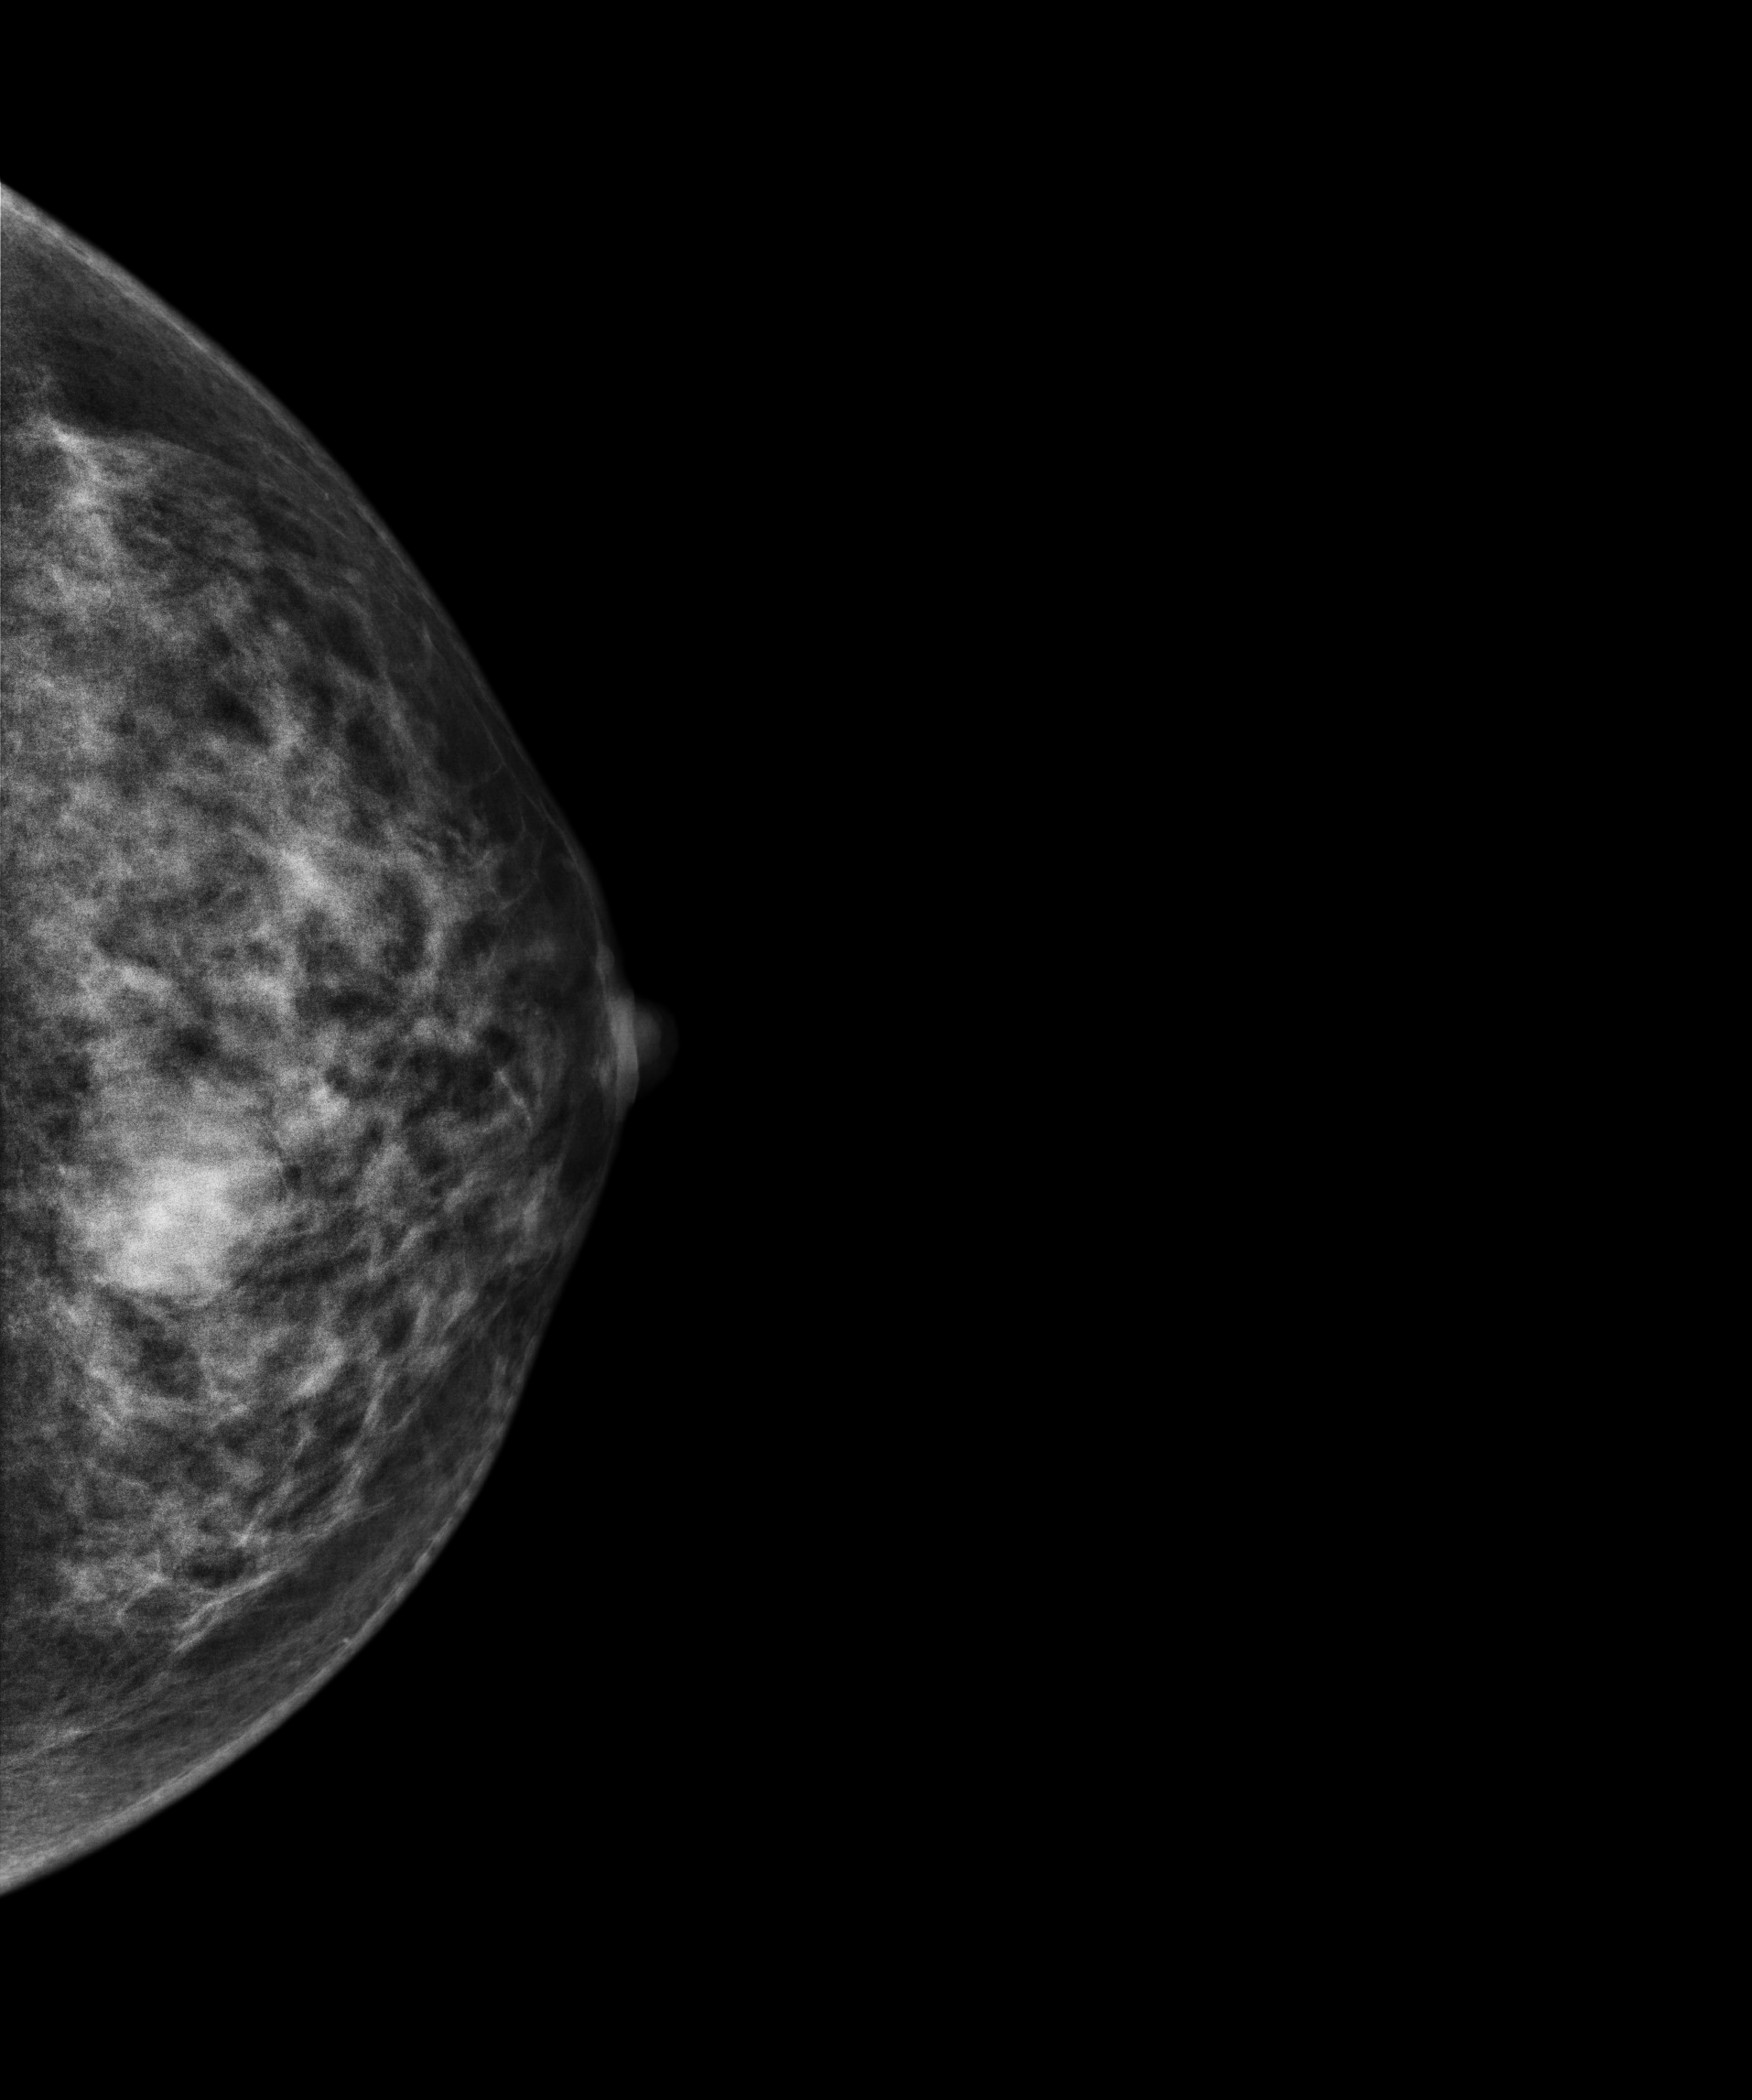
Mammogram — left CC. 37-year-old patient.
This breast has a mass, pathology-confirmed benign.